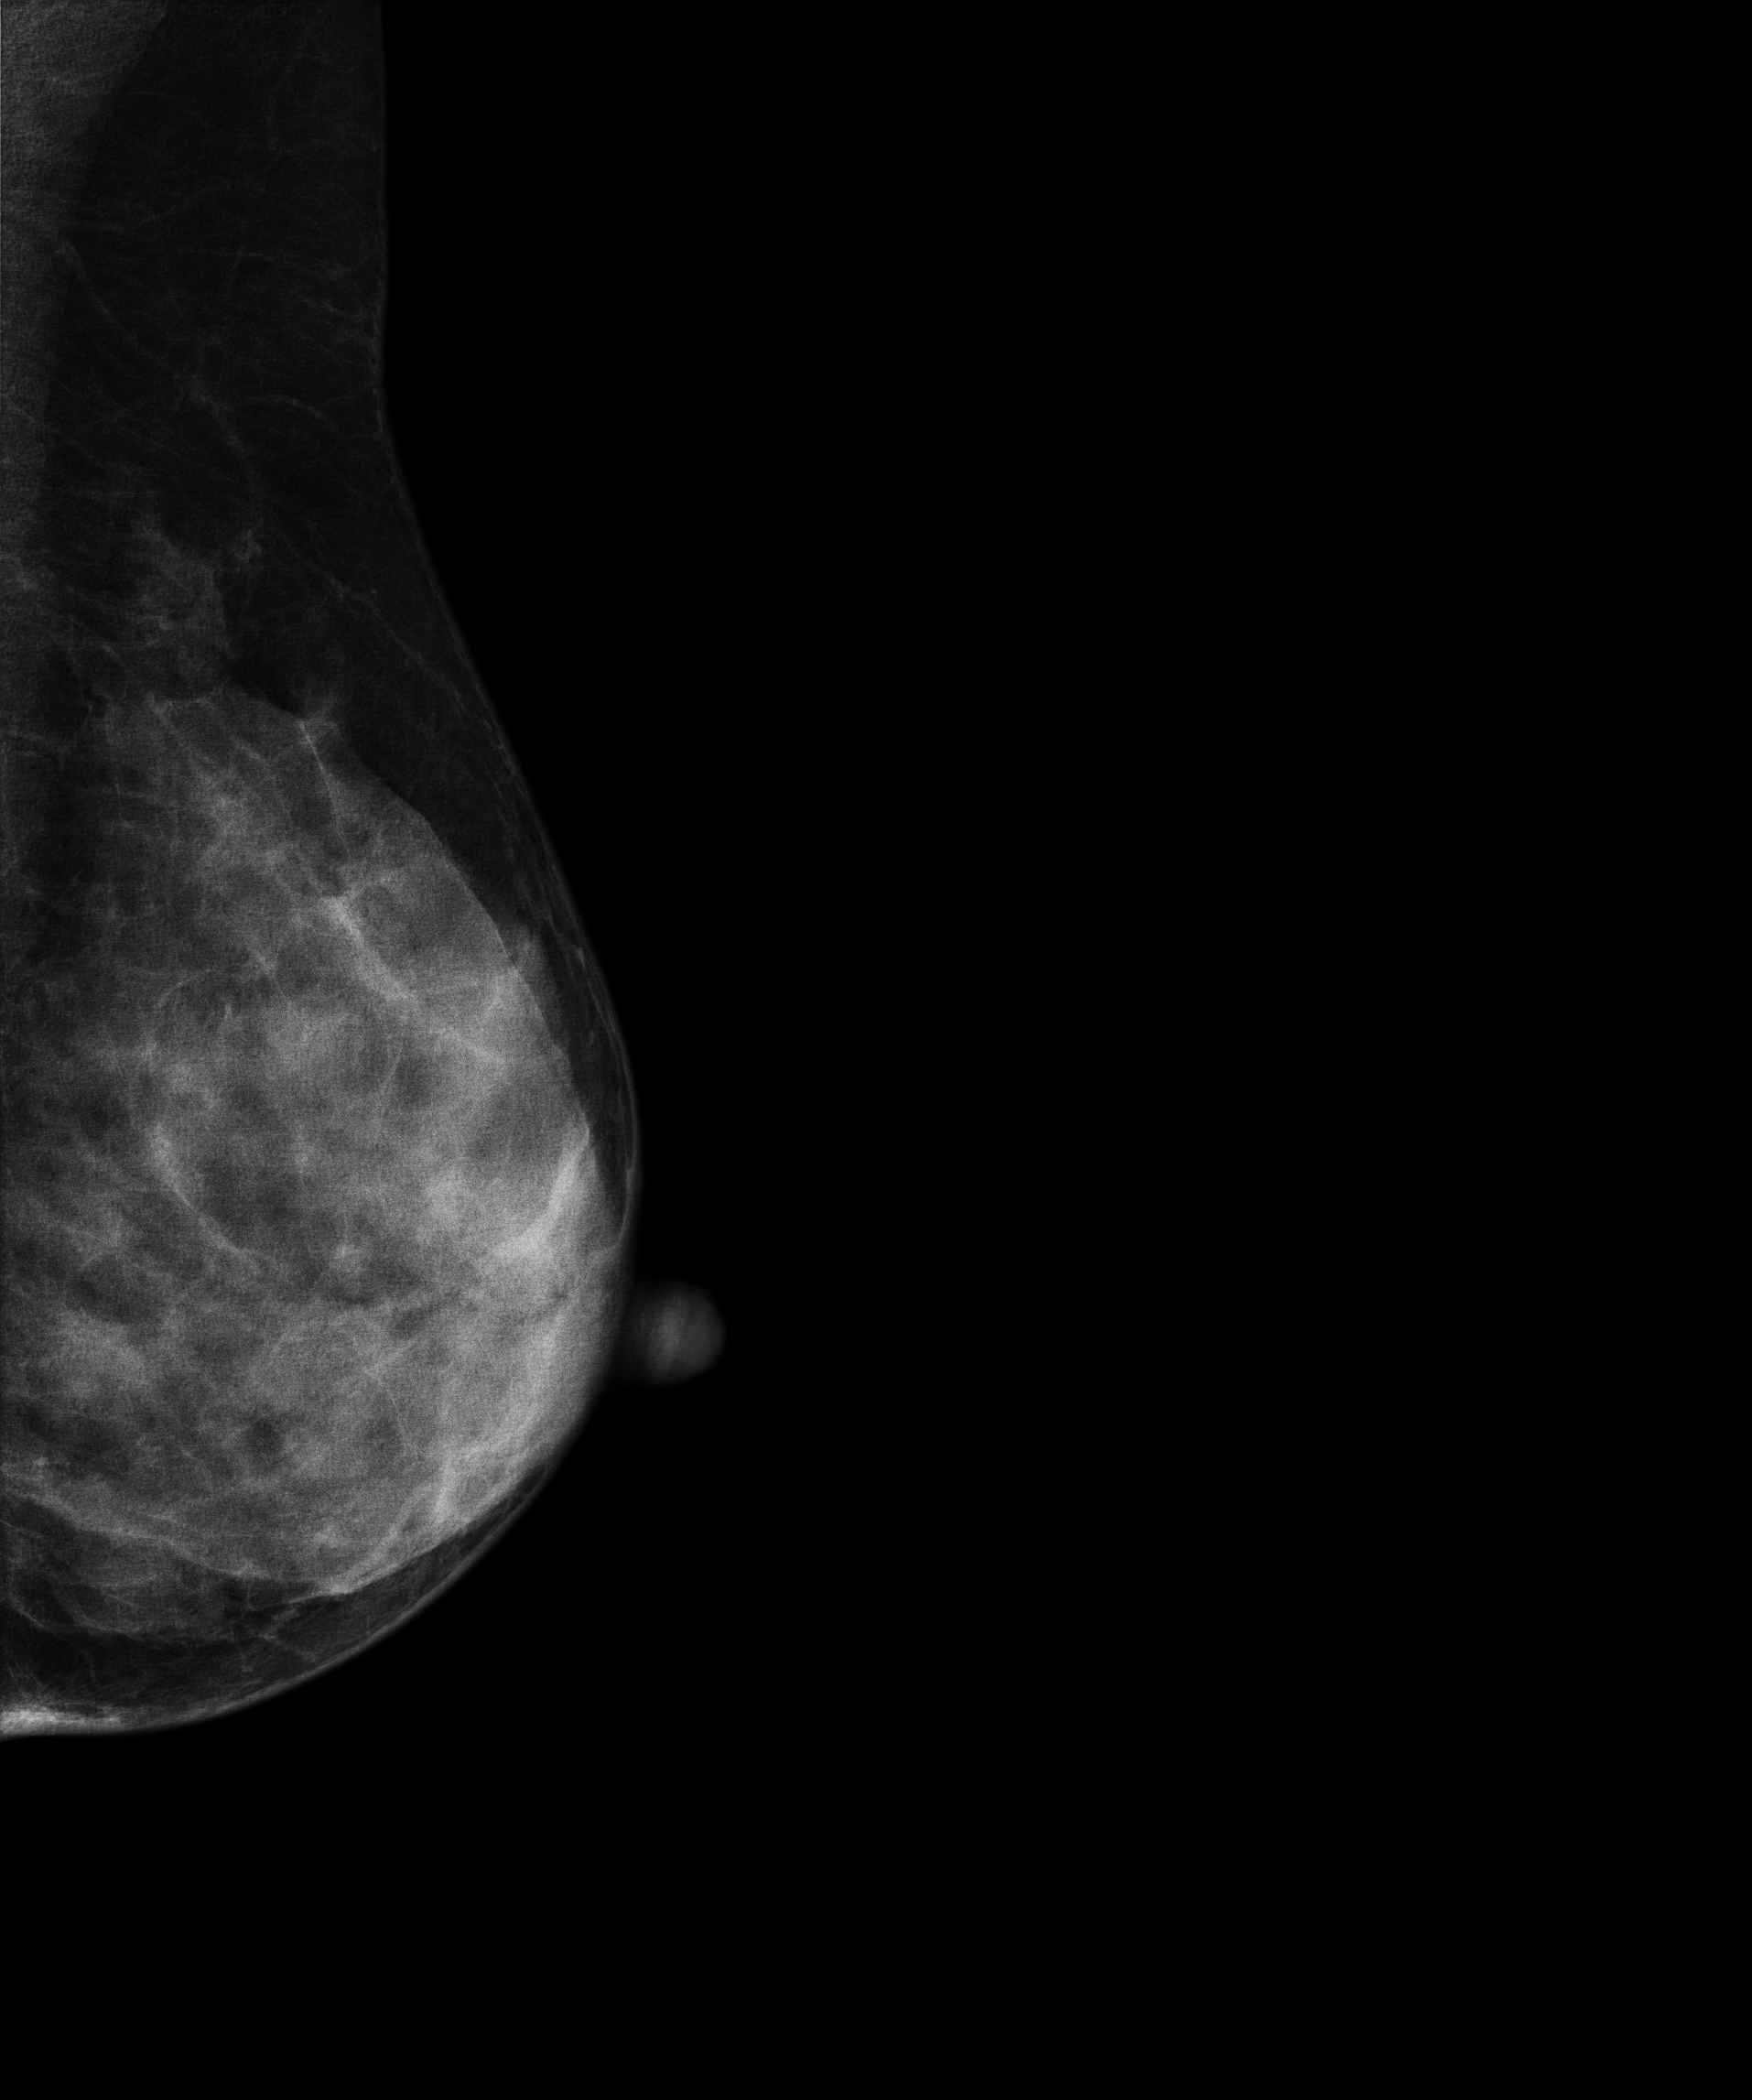
Mammogram, left breast, MLO view. Patient age 49.
Contralateral breast — no documented abnormality on this side.